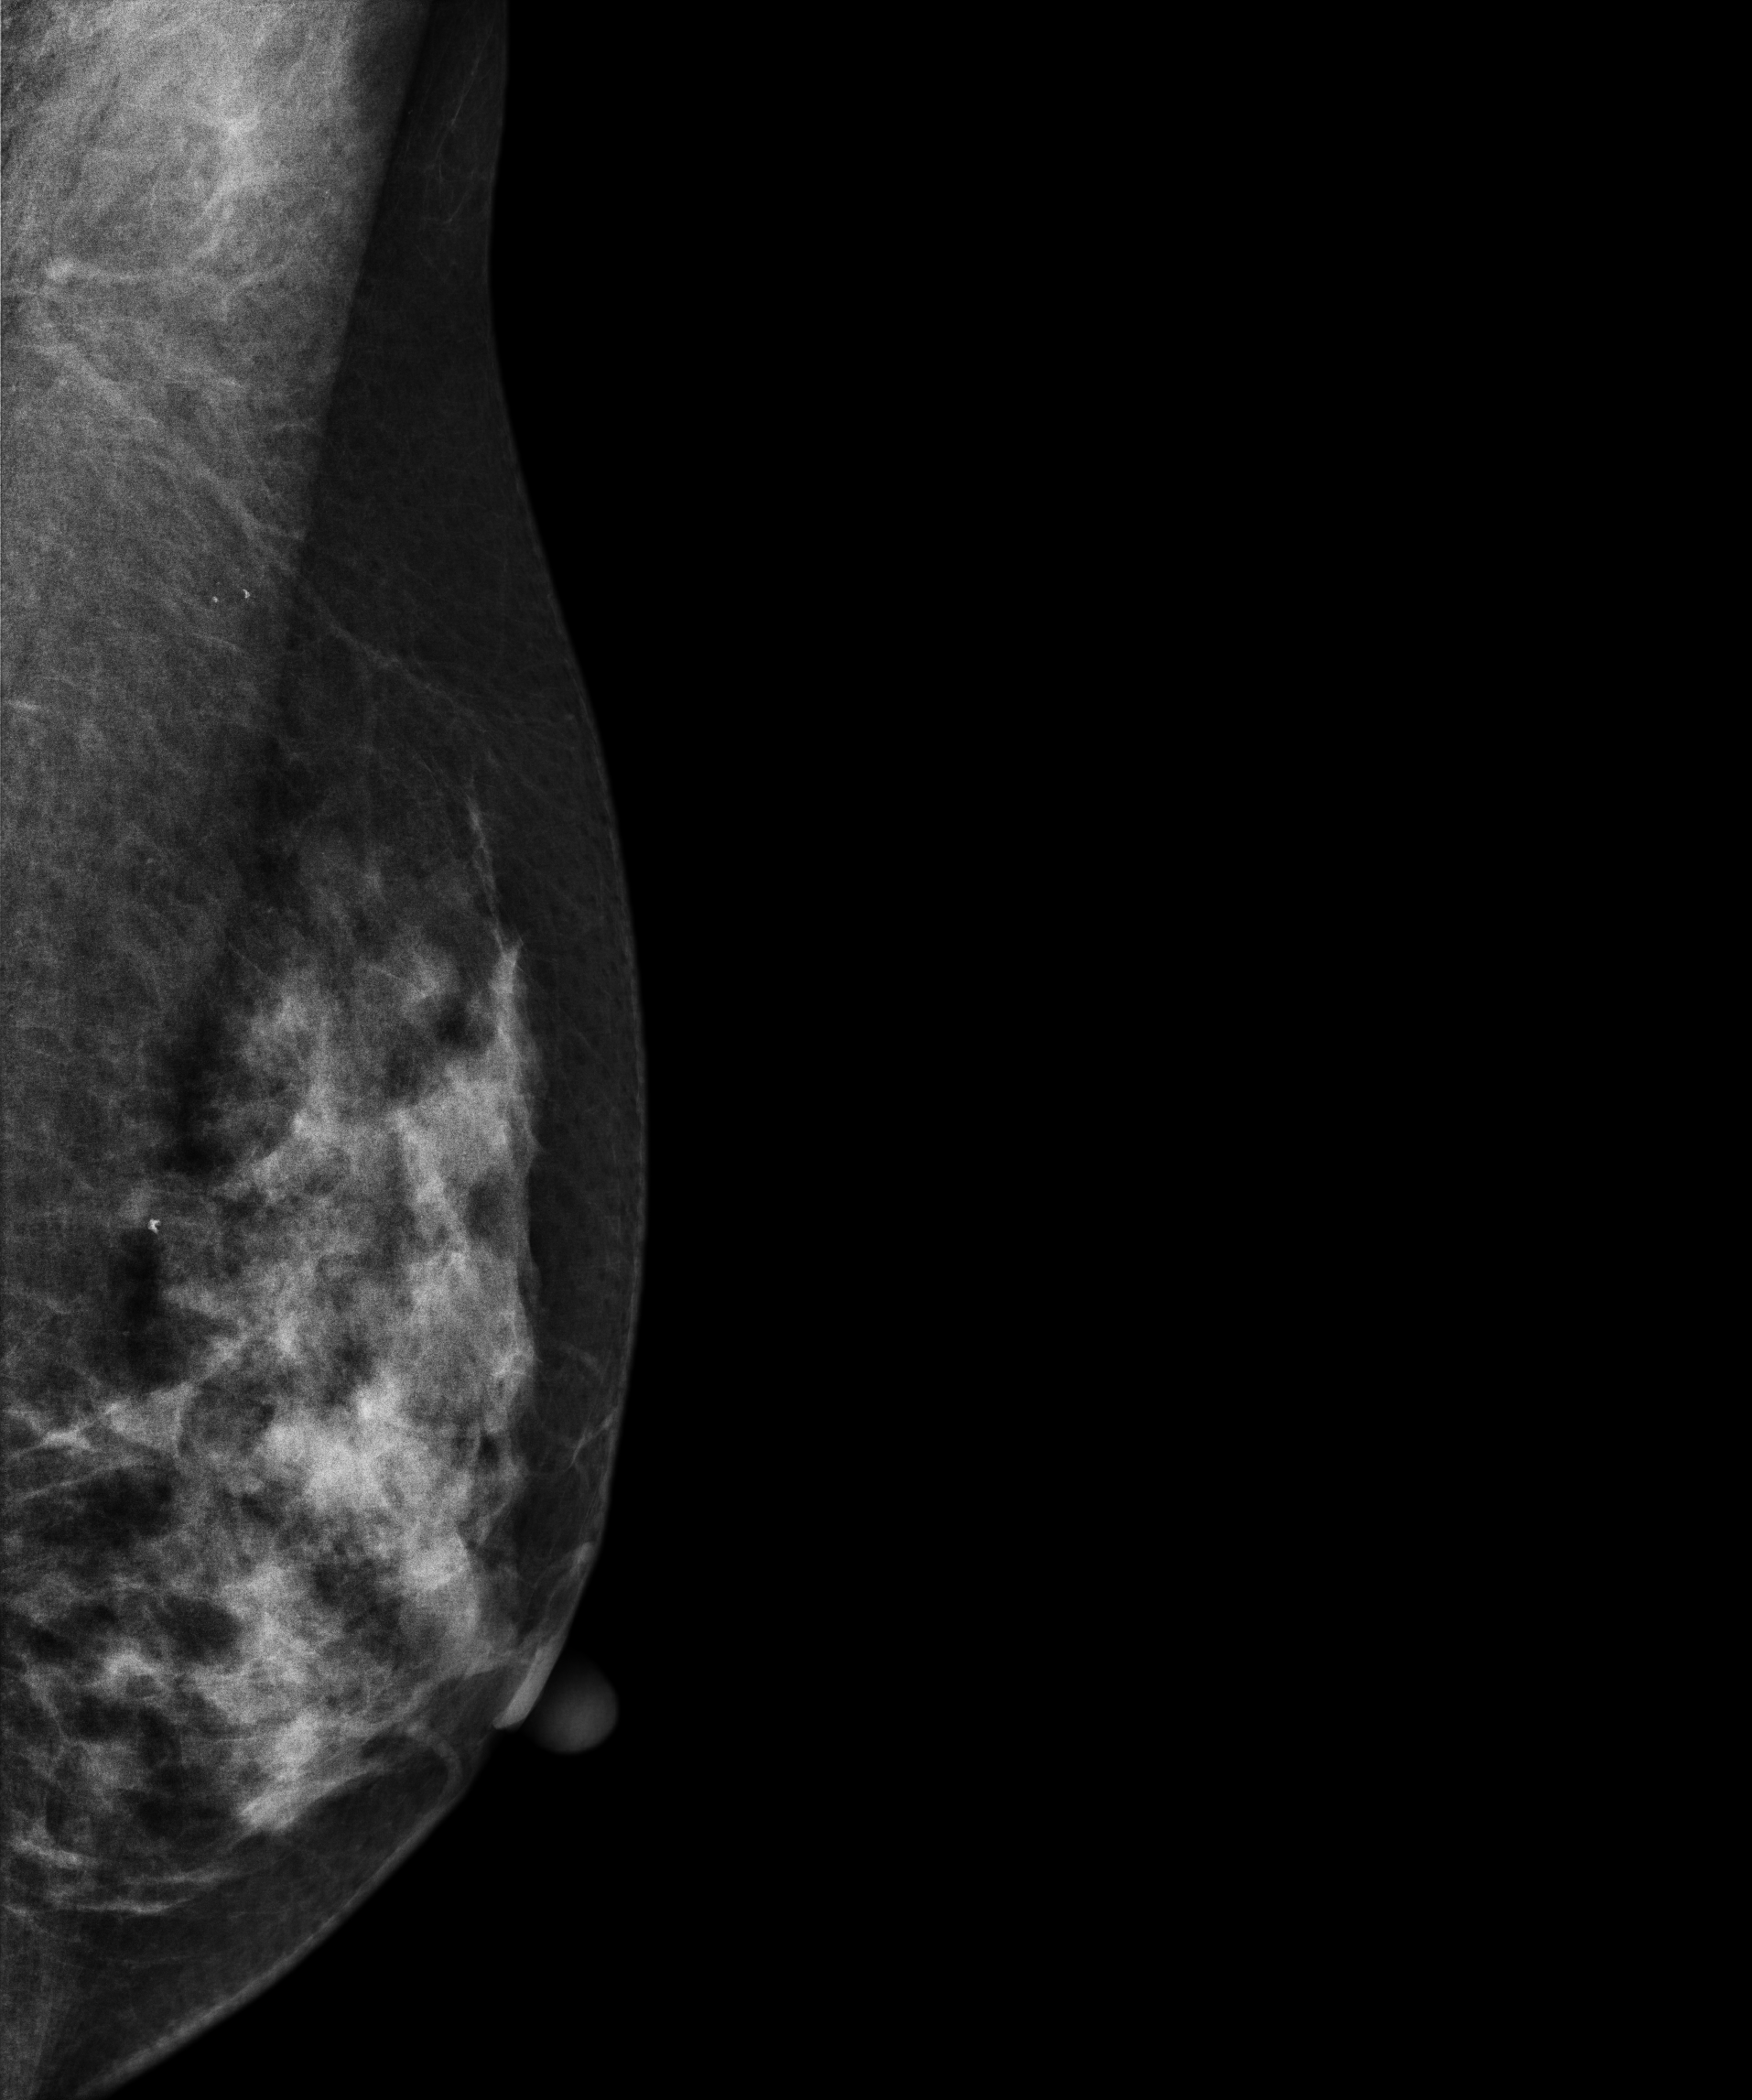
Left-breast mammogram, medio-lateral oblique. 44 y/o patient.
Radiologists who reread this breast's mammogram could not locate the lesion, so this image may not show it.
This breast has a mass, biopsy-confirmed malignant.